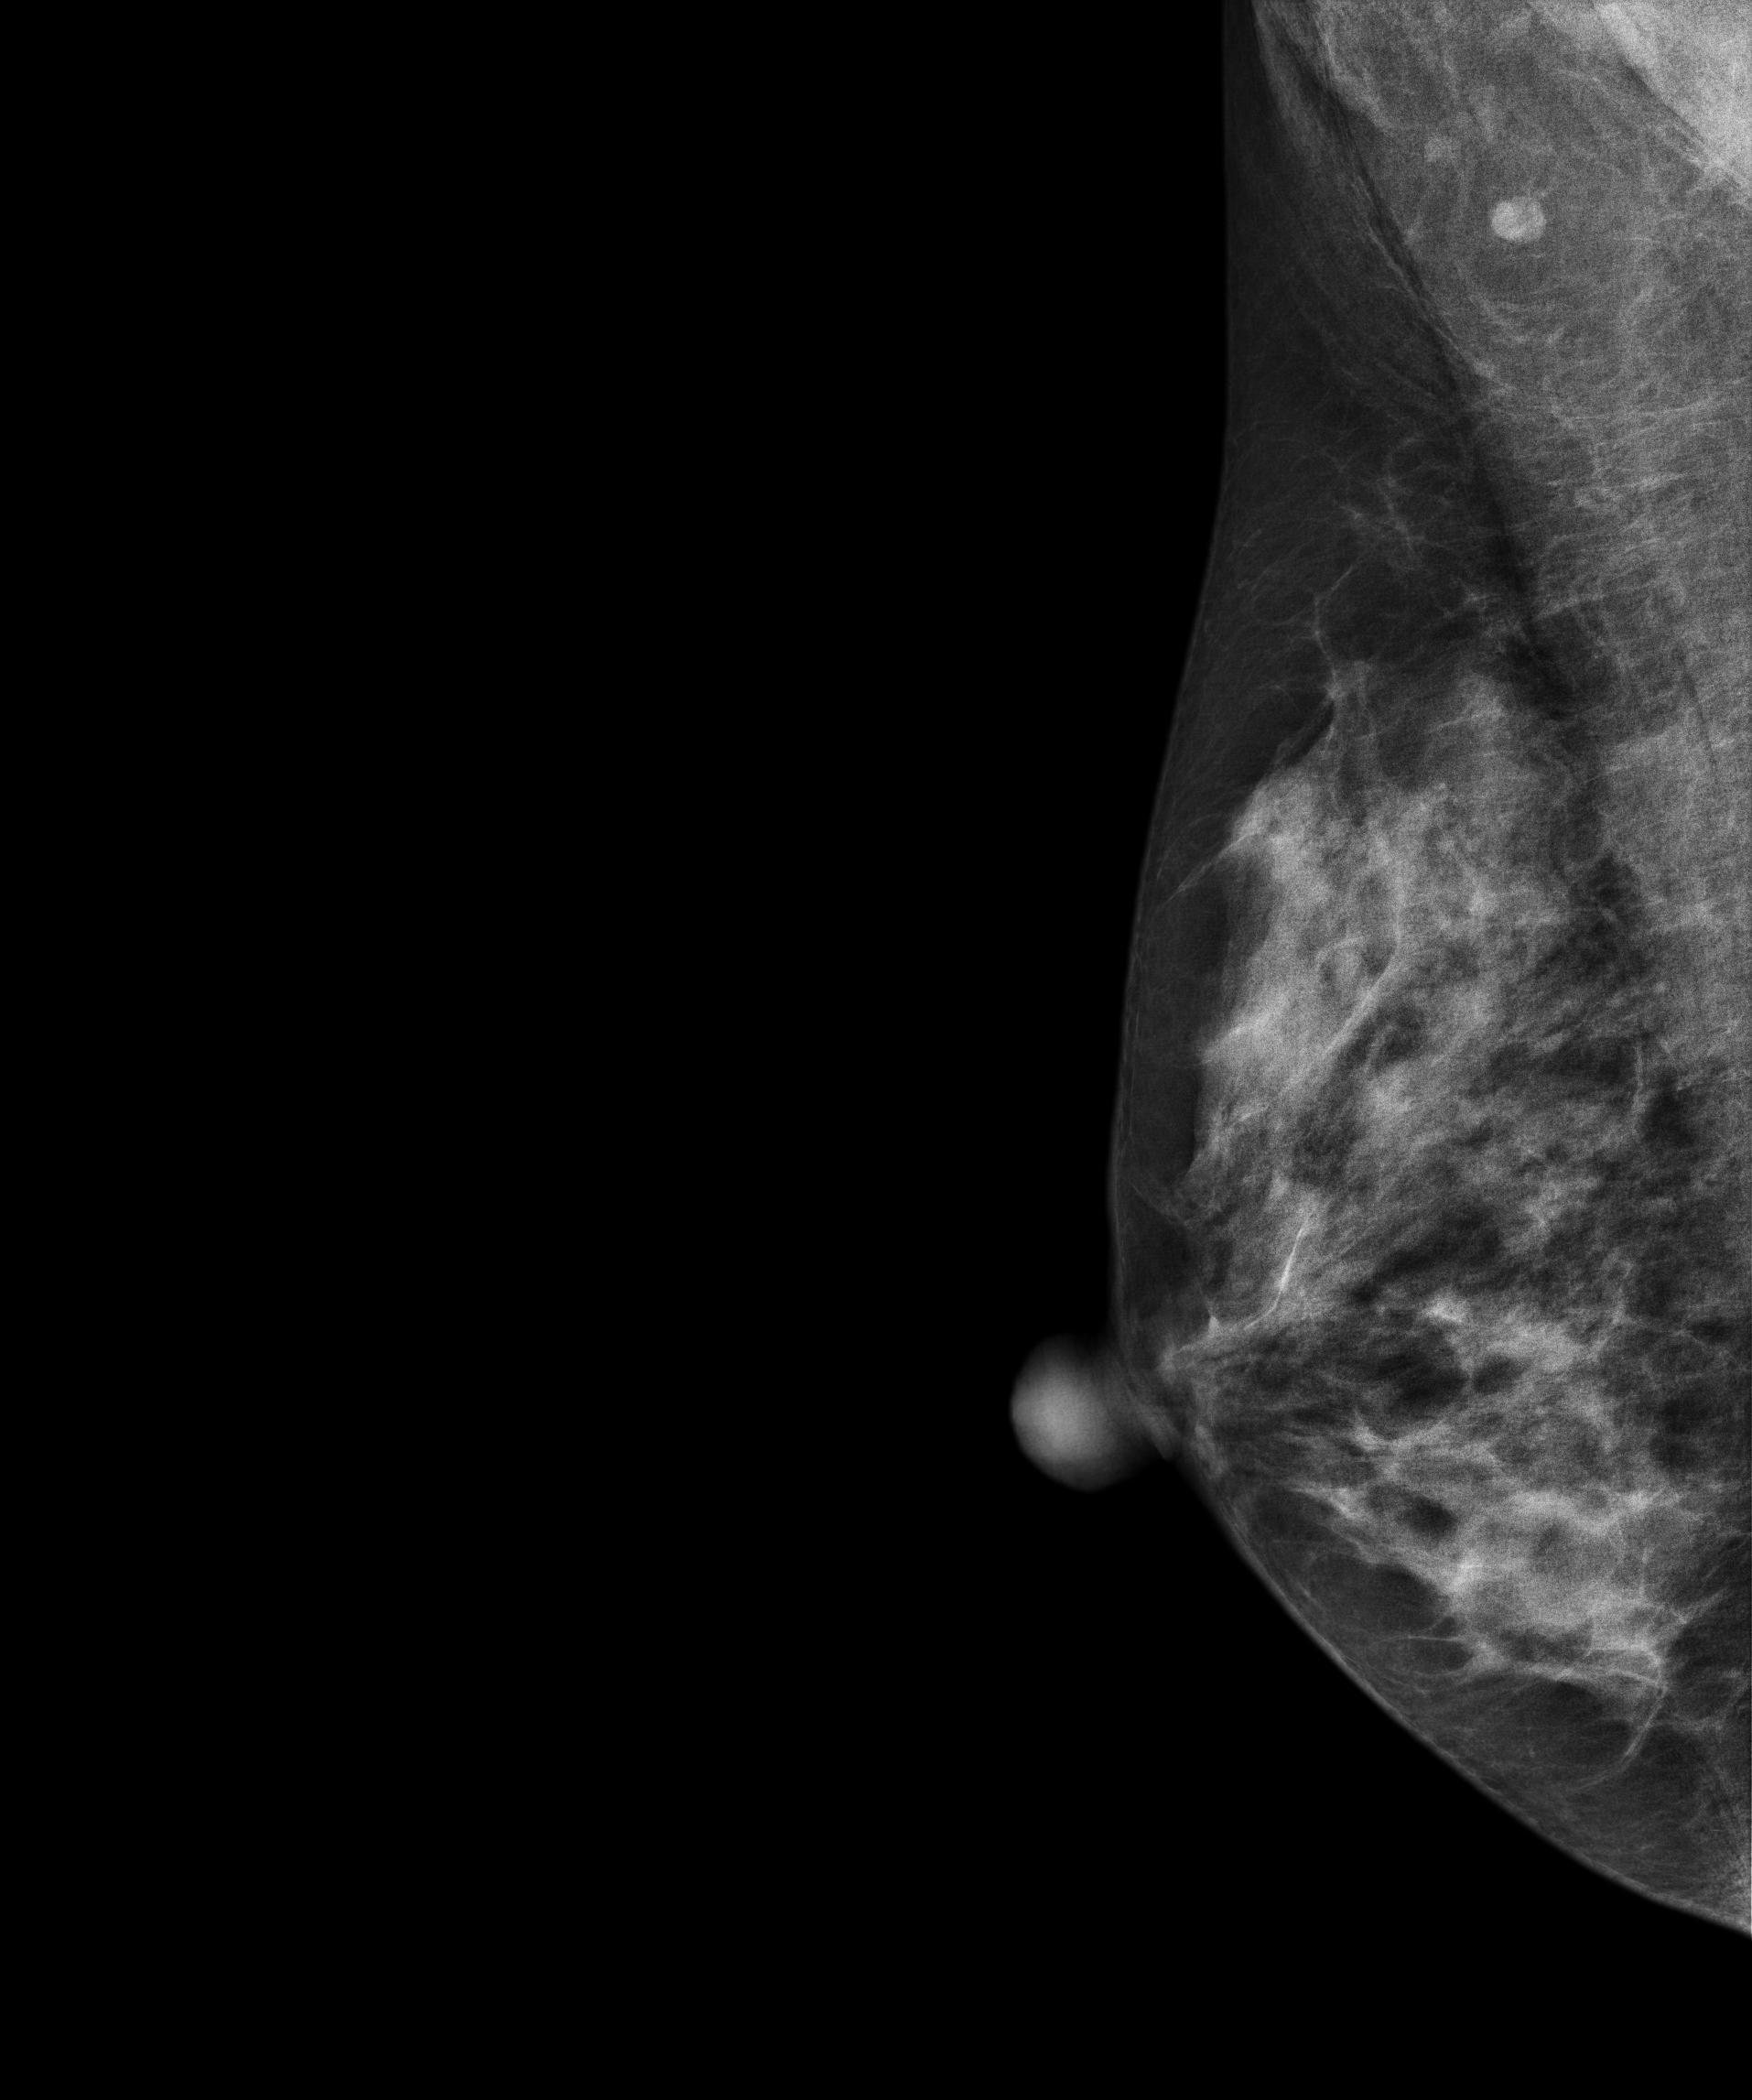
Mammogram — right MLO. Patient age 48.
Contralateral breast — no documented abnormality on this side.